Right-breast mammogram, MLO. 50-year-old patient.
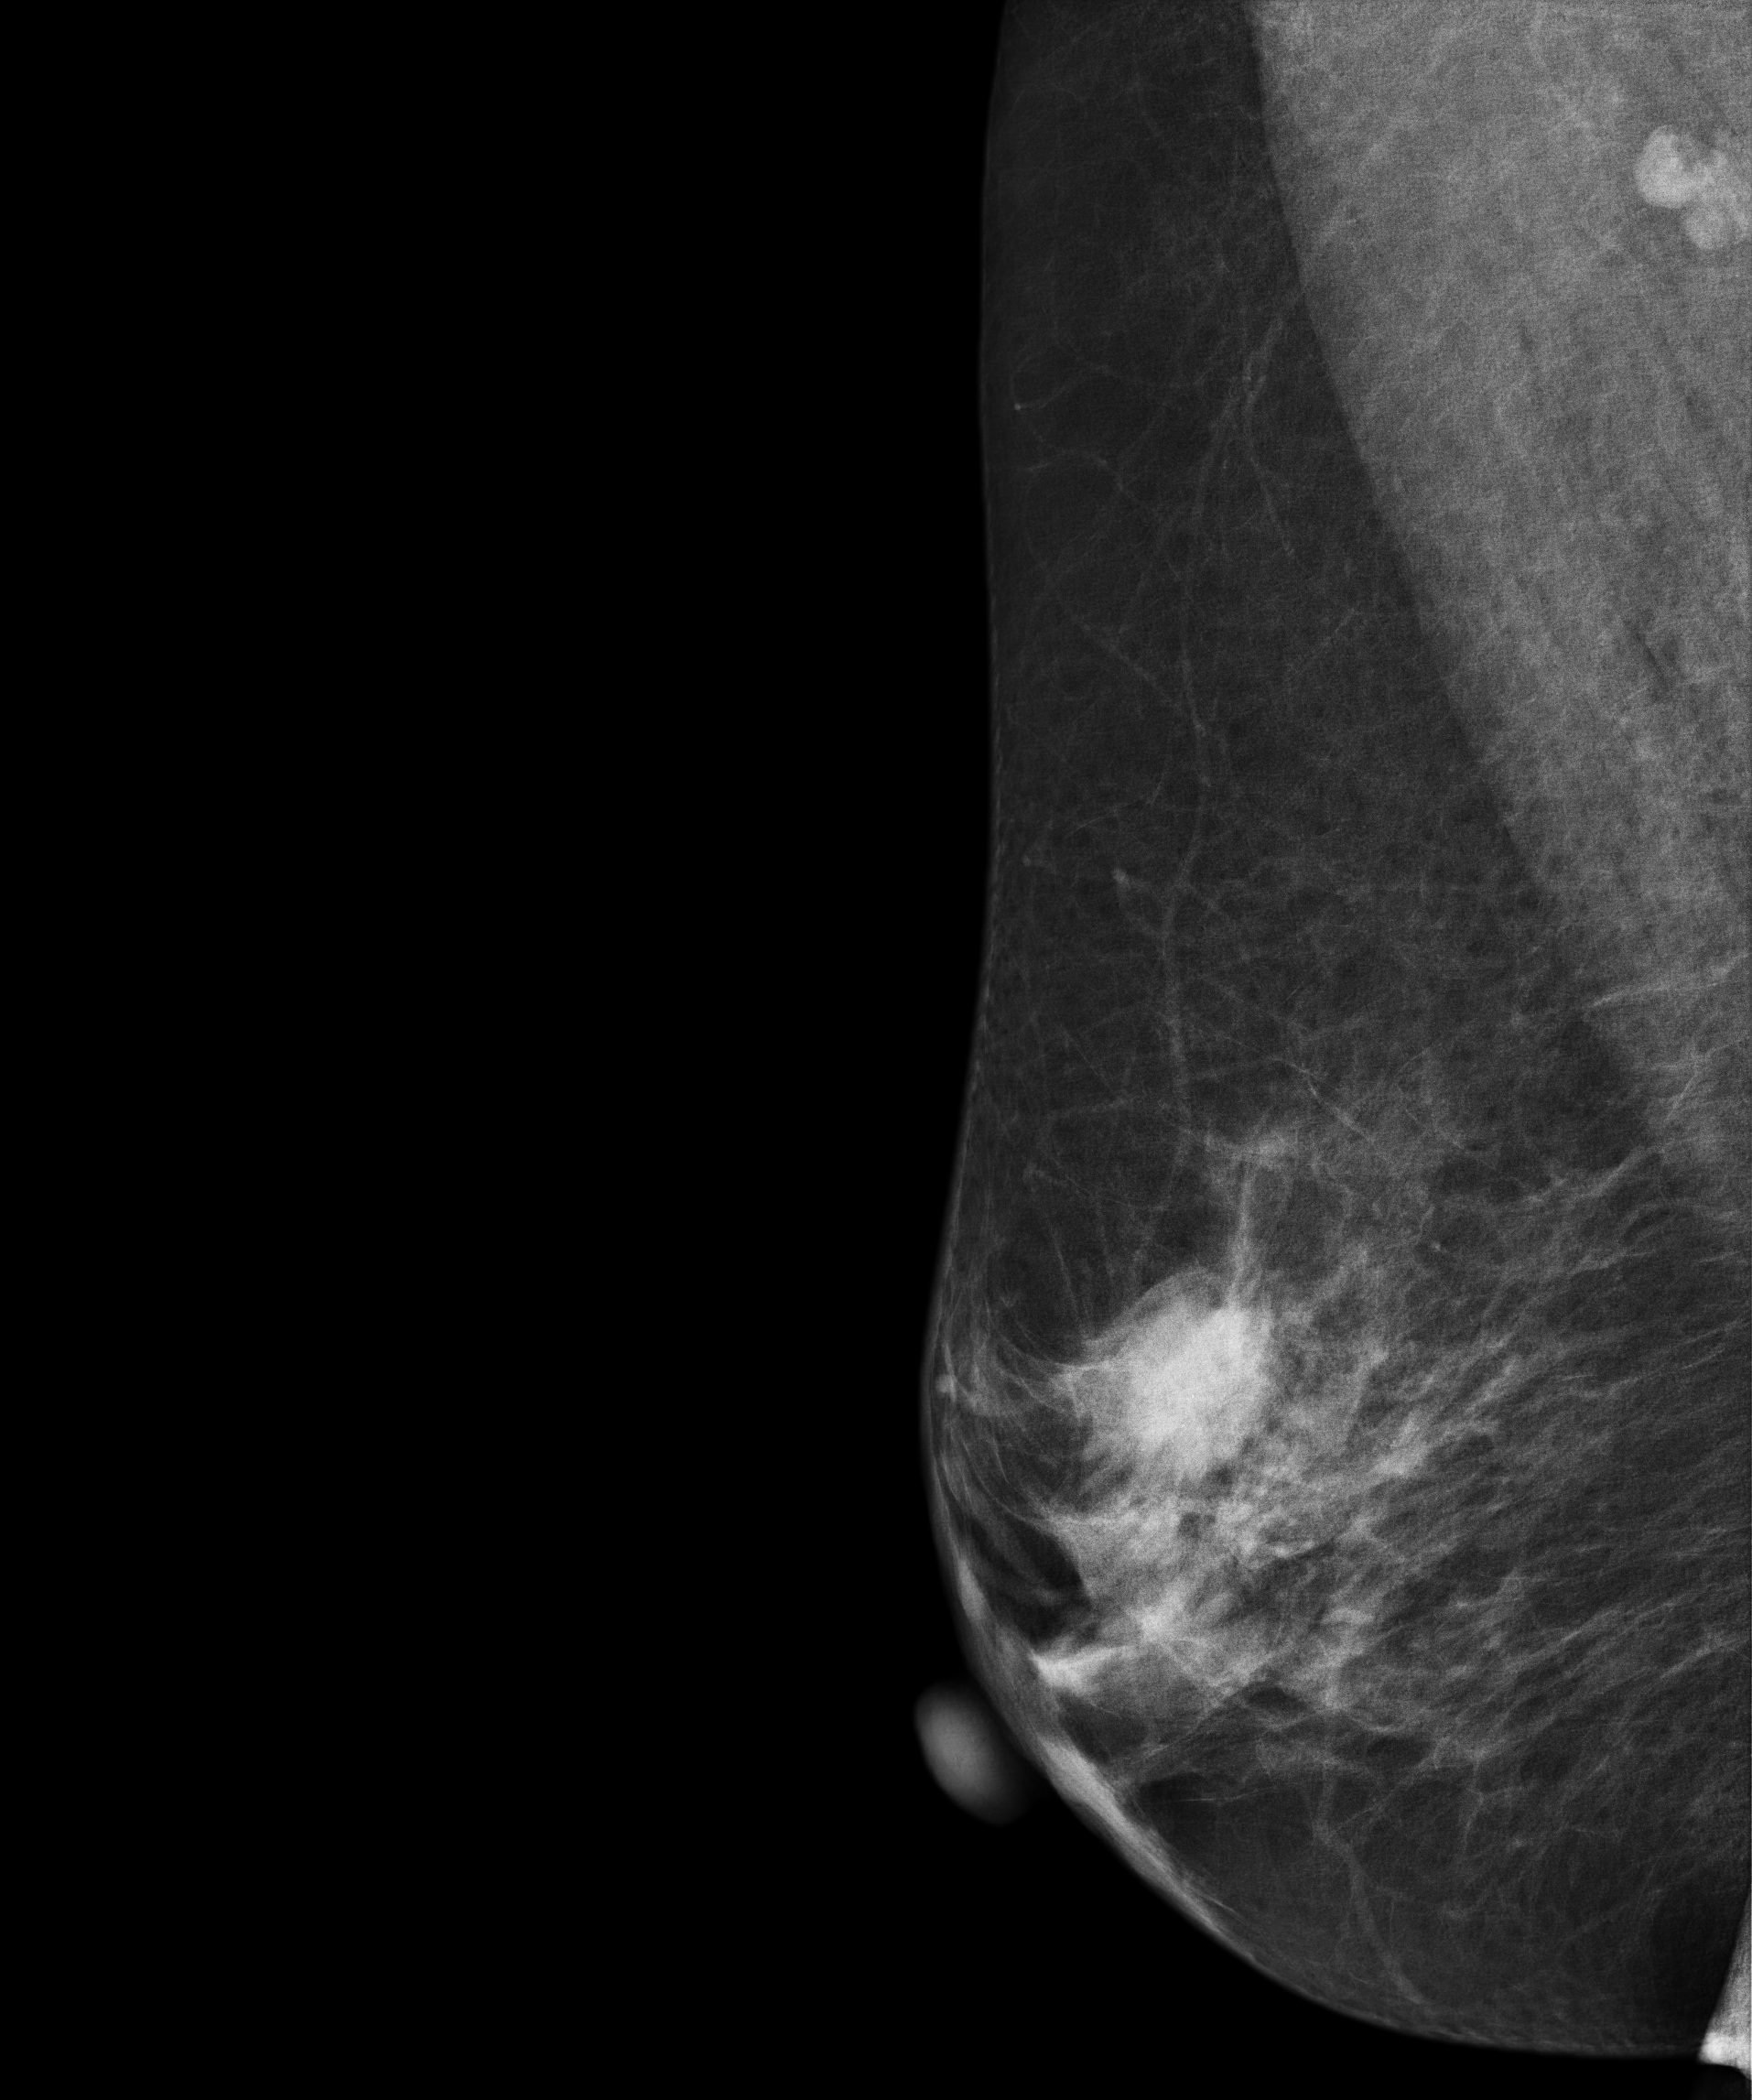
This breast has a mass, biopsy-confirmed malignant. Molecular subtype: luminal B.